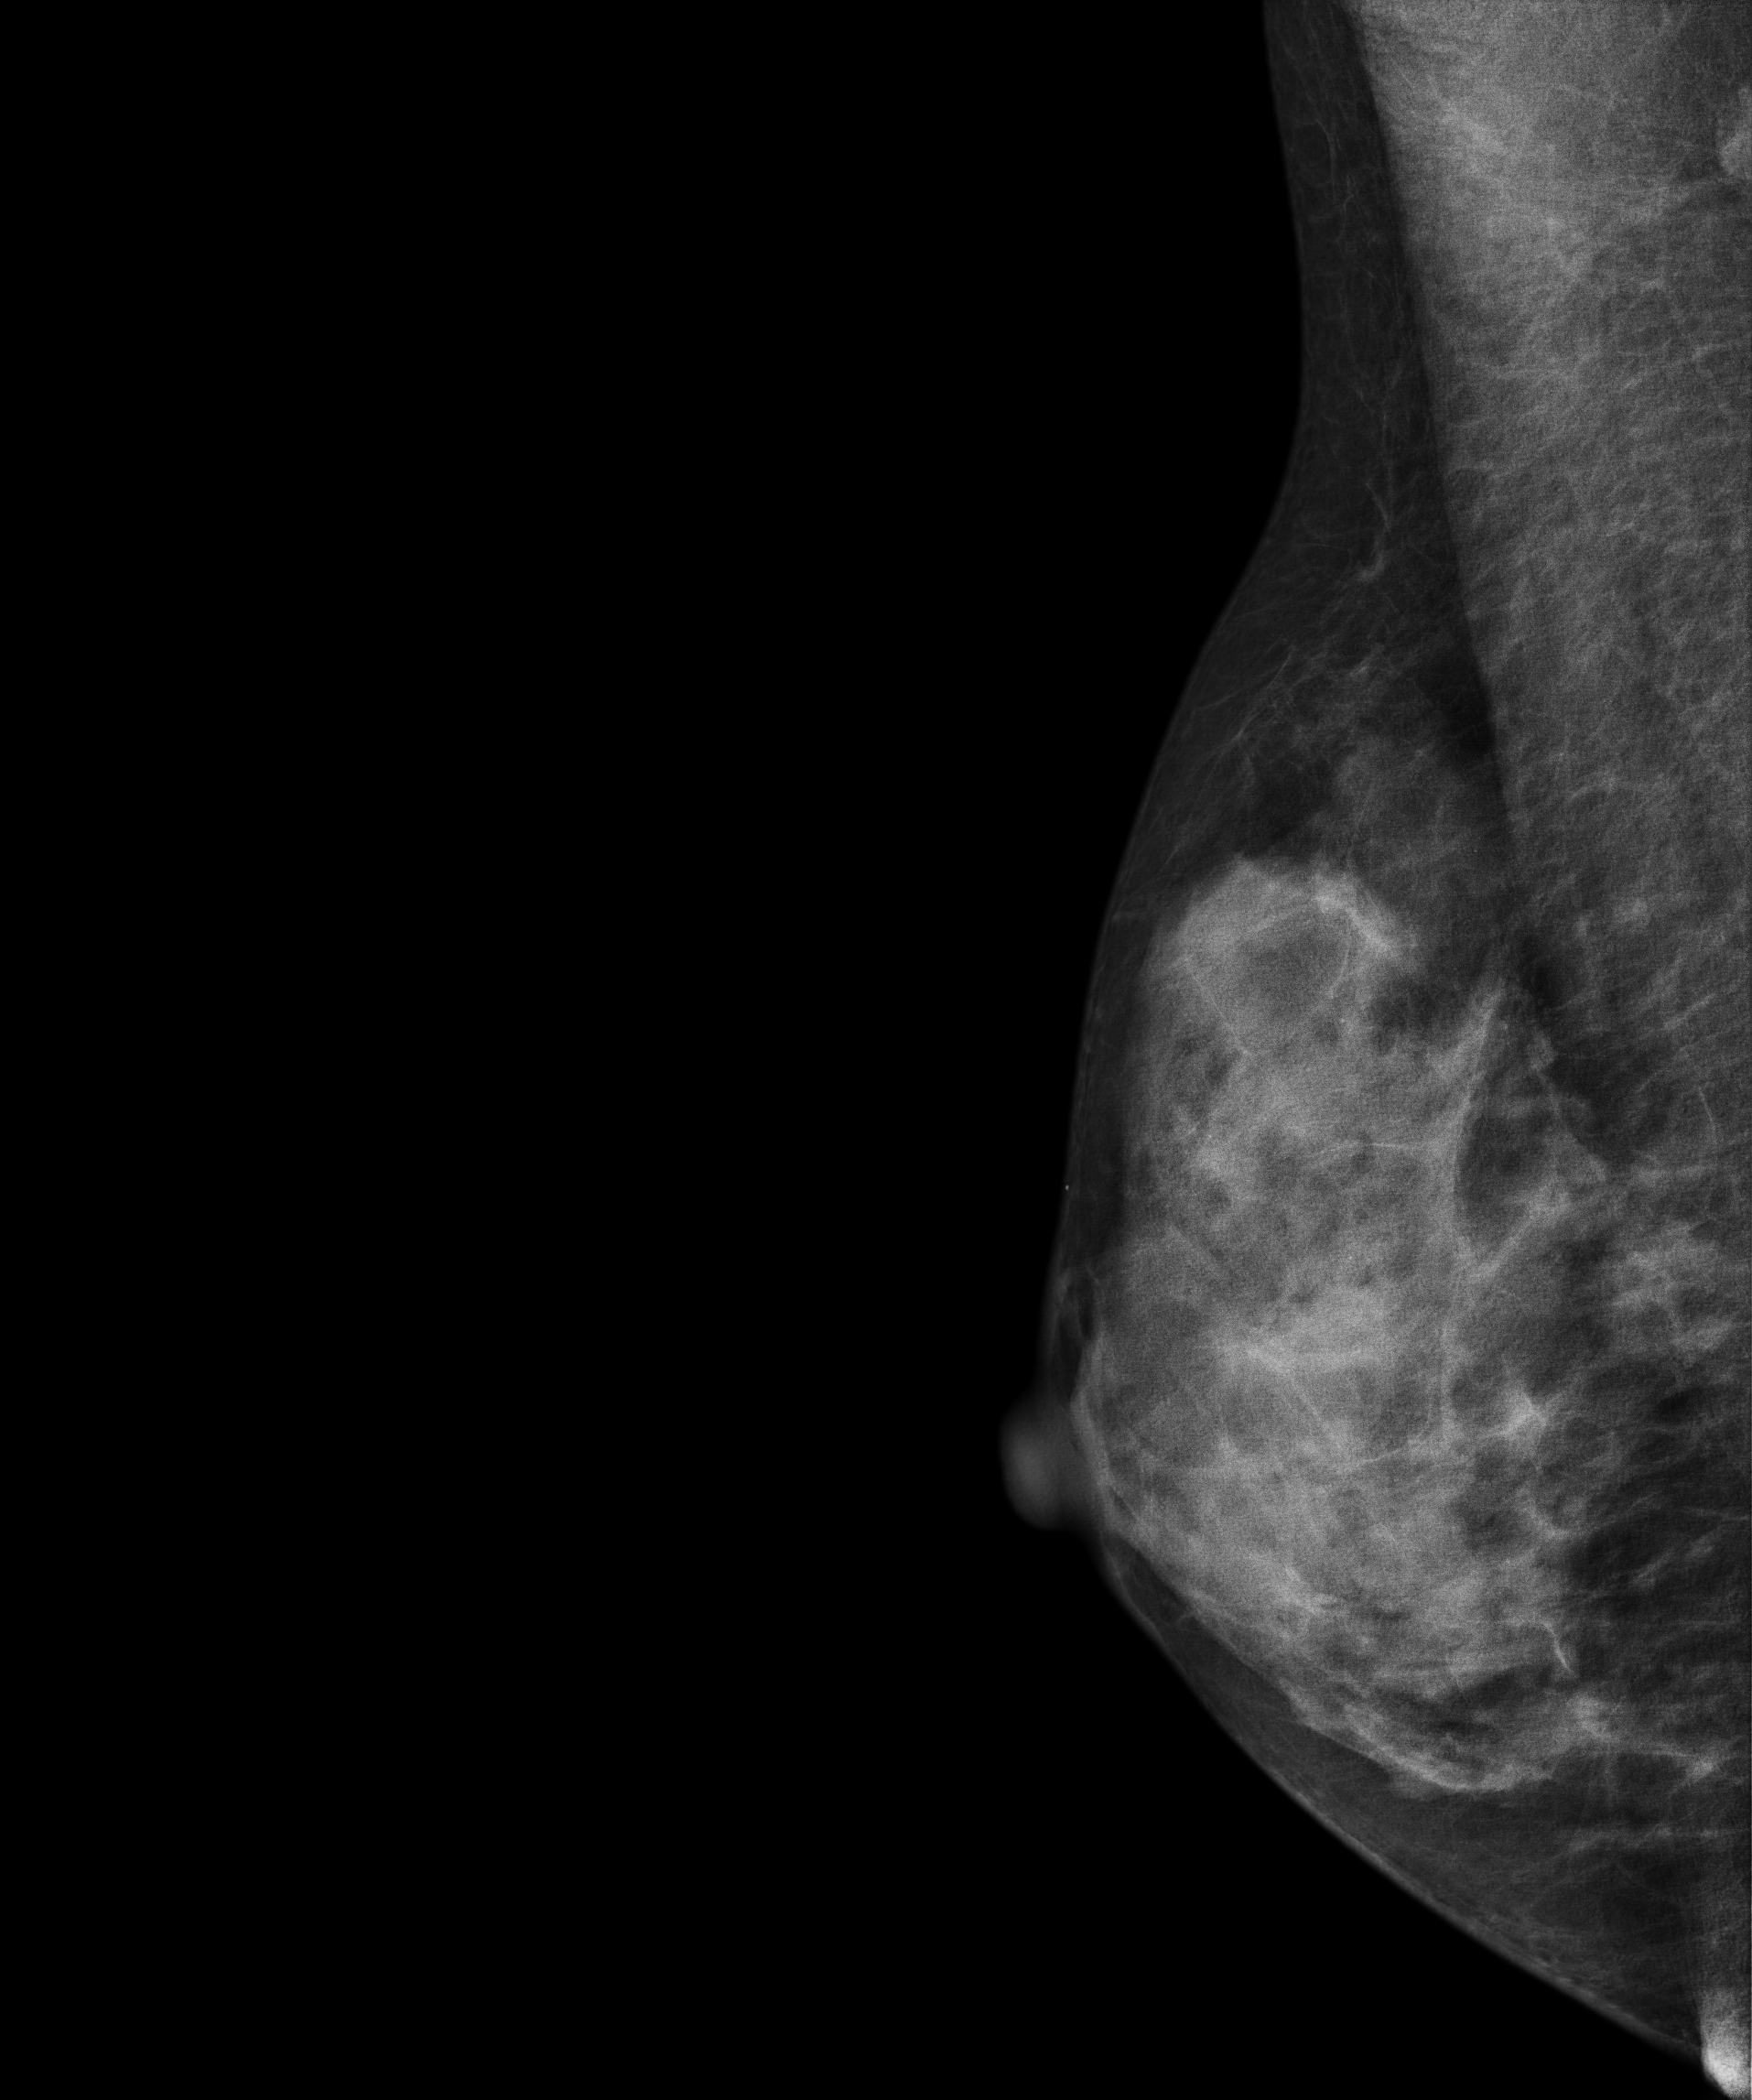
Right-breast mammogram, medio-lateral oblique. Patient age 40.
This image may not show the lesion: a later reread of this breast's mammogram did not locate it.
This breast has calcifications, biopsy-proven malignant.